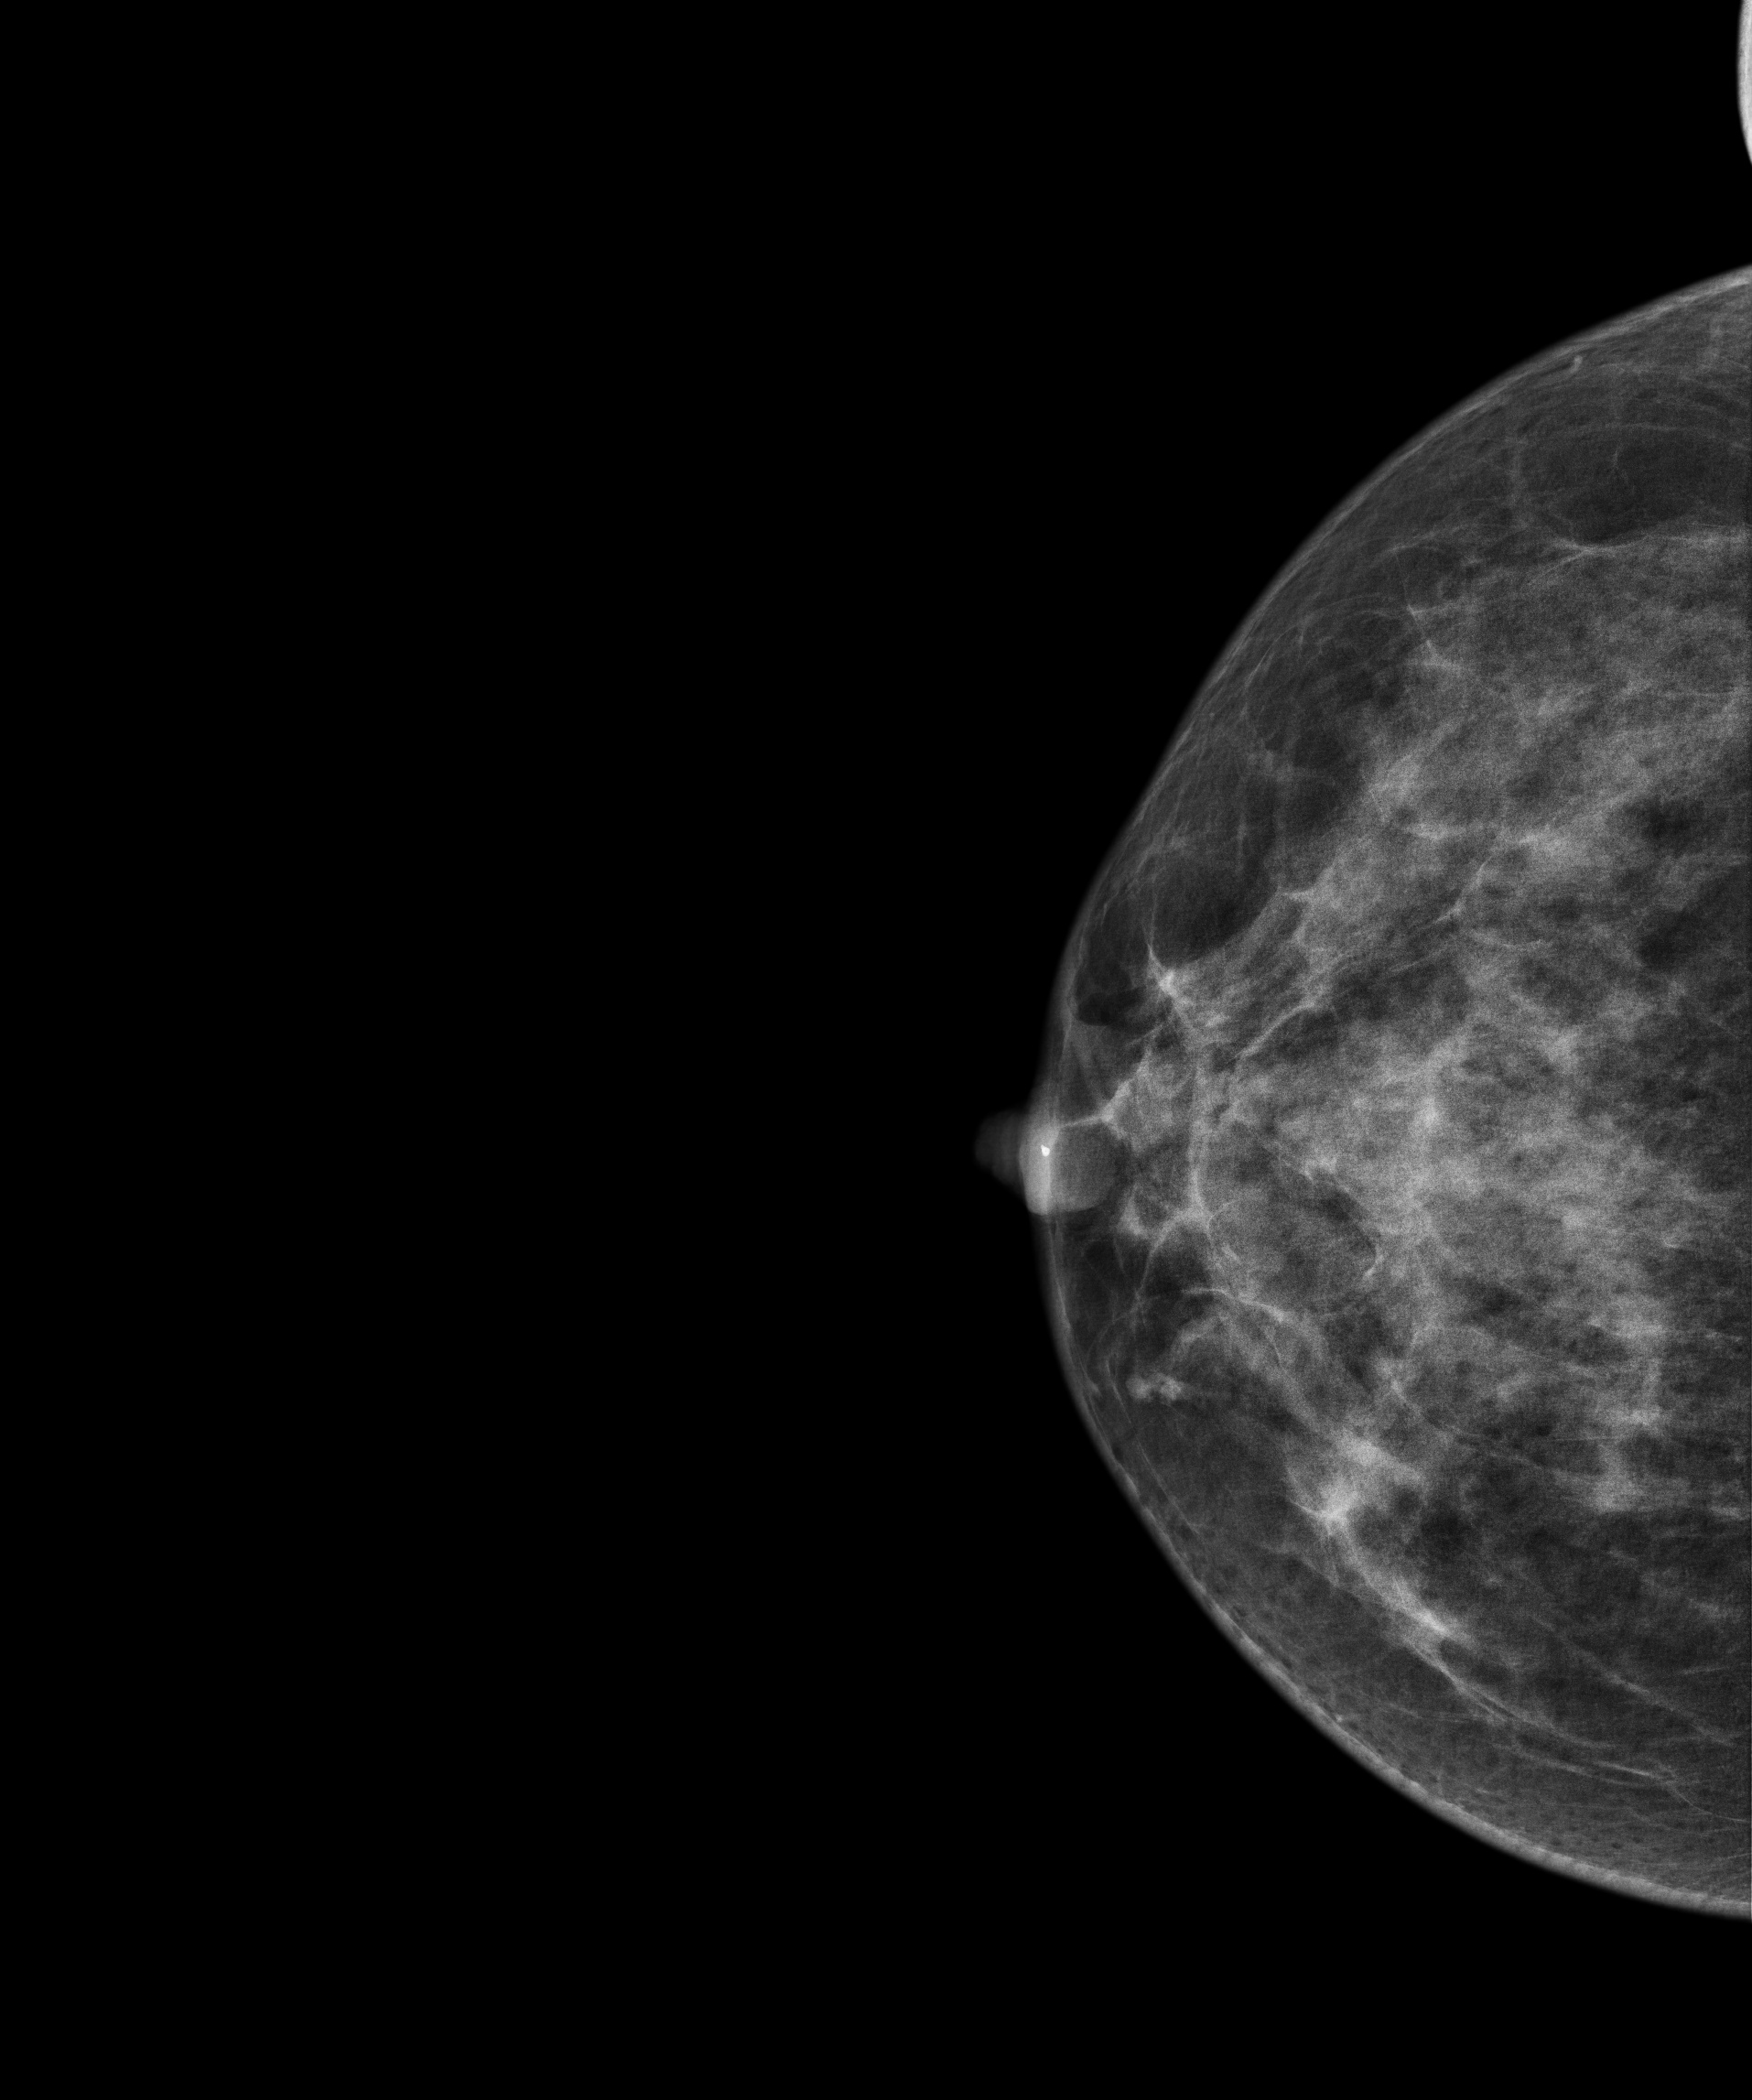
Mammogram, right breast, cranio-caudal view. Patient age 37.
Contralateral breast — no documented abnormality on this side.